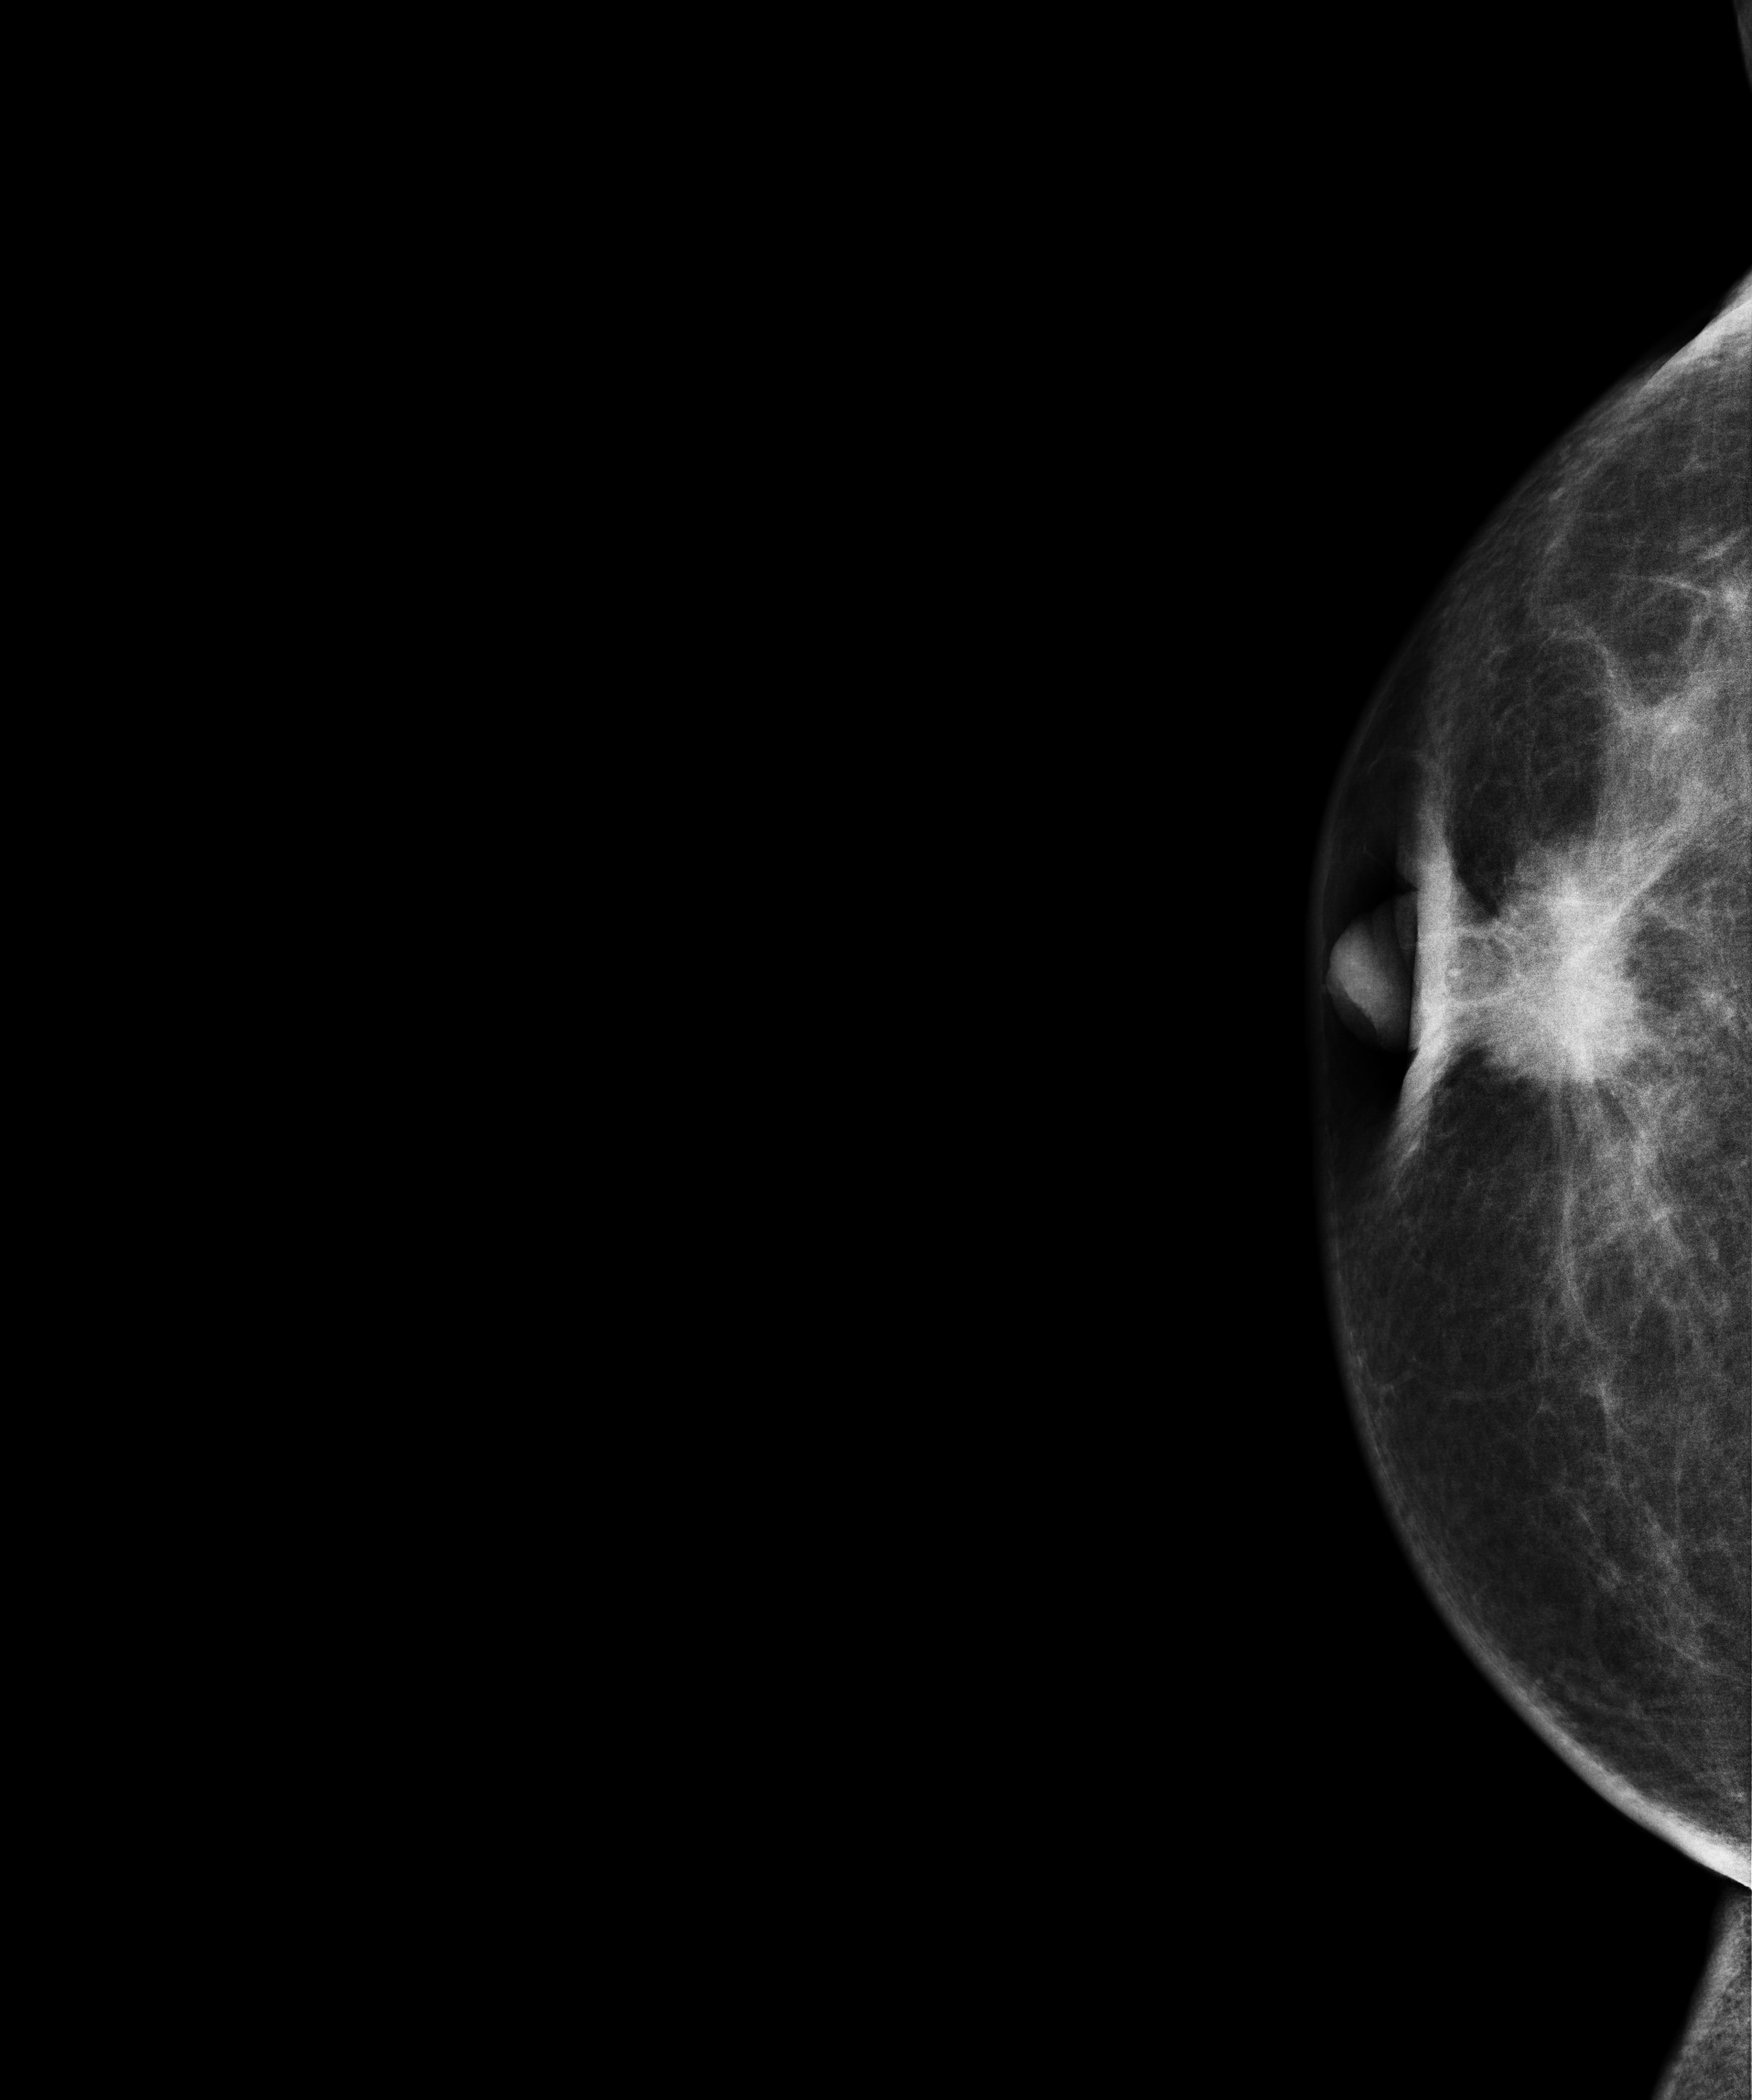
Right-breast mammogram, CC. Patient age 47.
This breast has a mass, pathology-confirmed malignant.